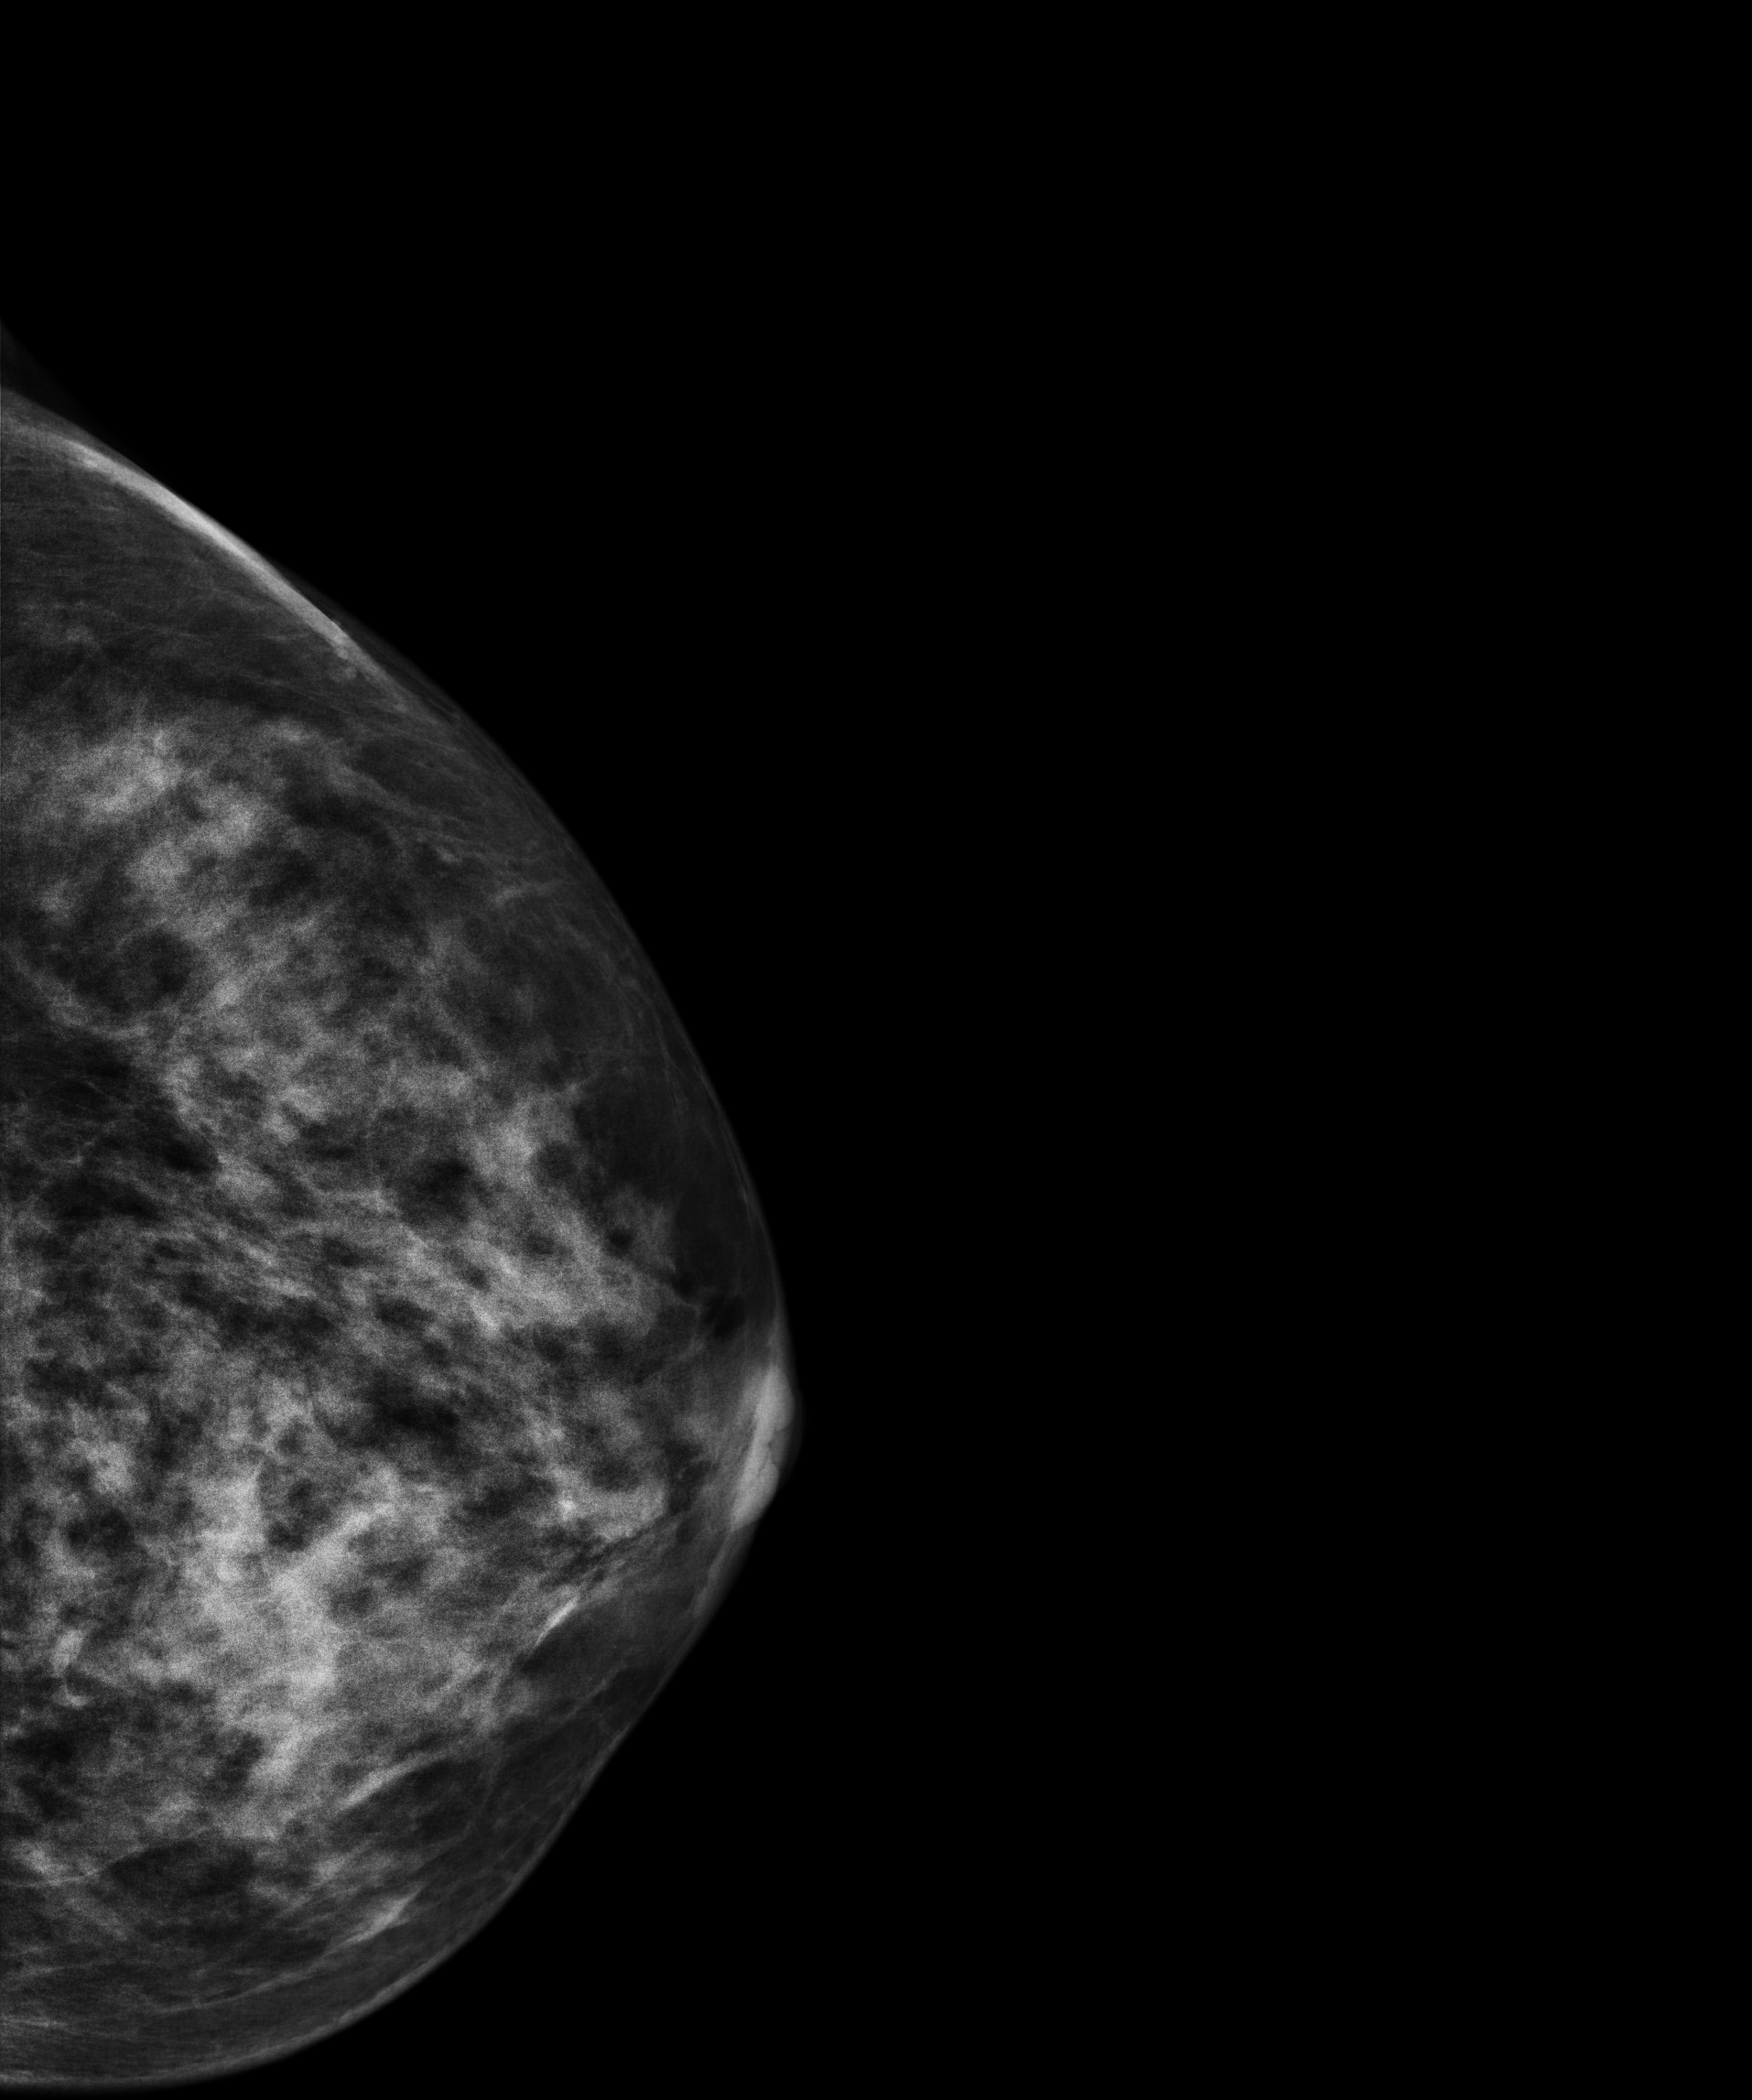
Left-breast mammogram, cranio-caudal. 46 y/o patient.
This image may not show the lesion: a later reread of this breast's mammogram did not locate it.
This breast has a mass, biopsy-proven malignant.